Mammogram, right breast, medio-lateral oblique view. 46 y/o patient.
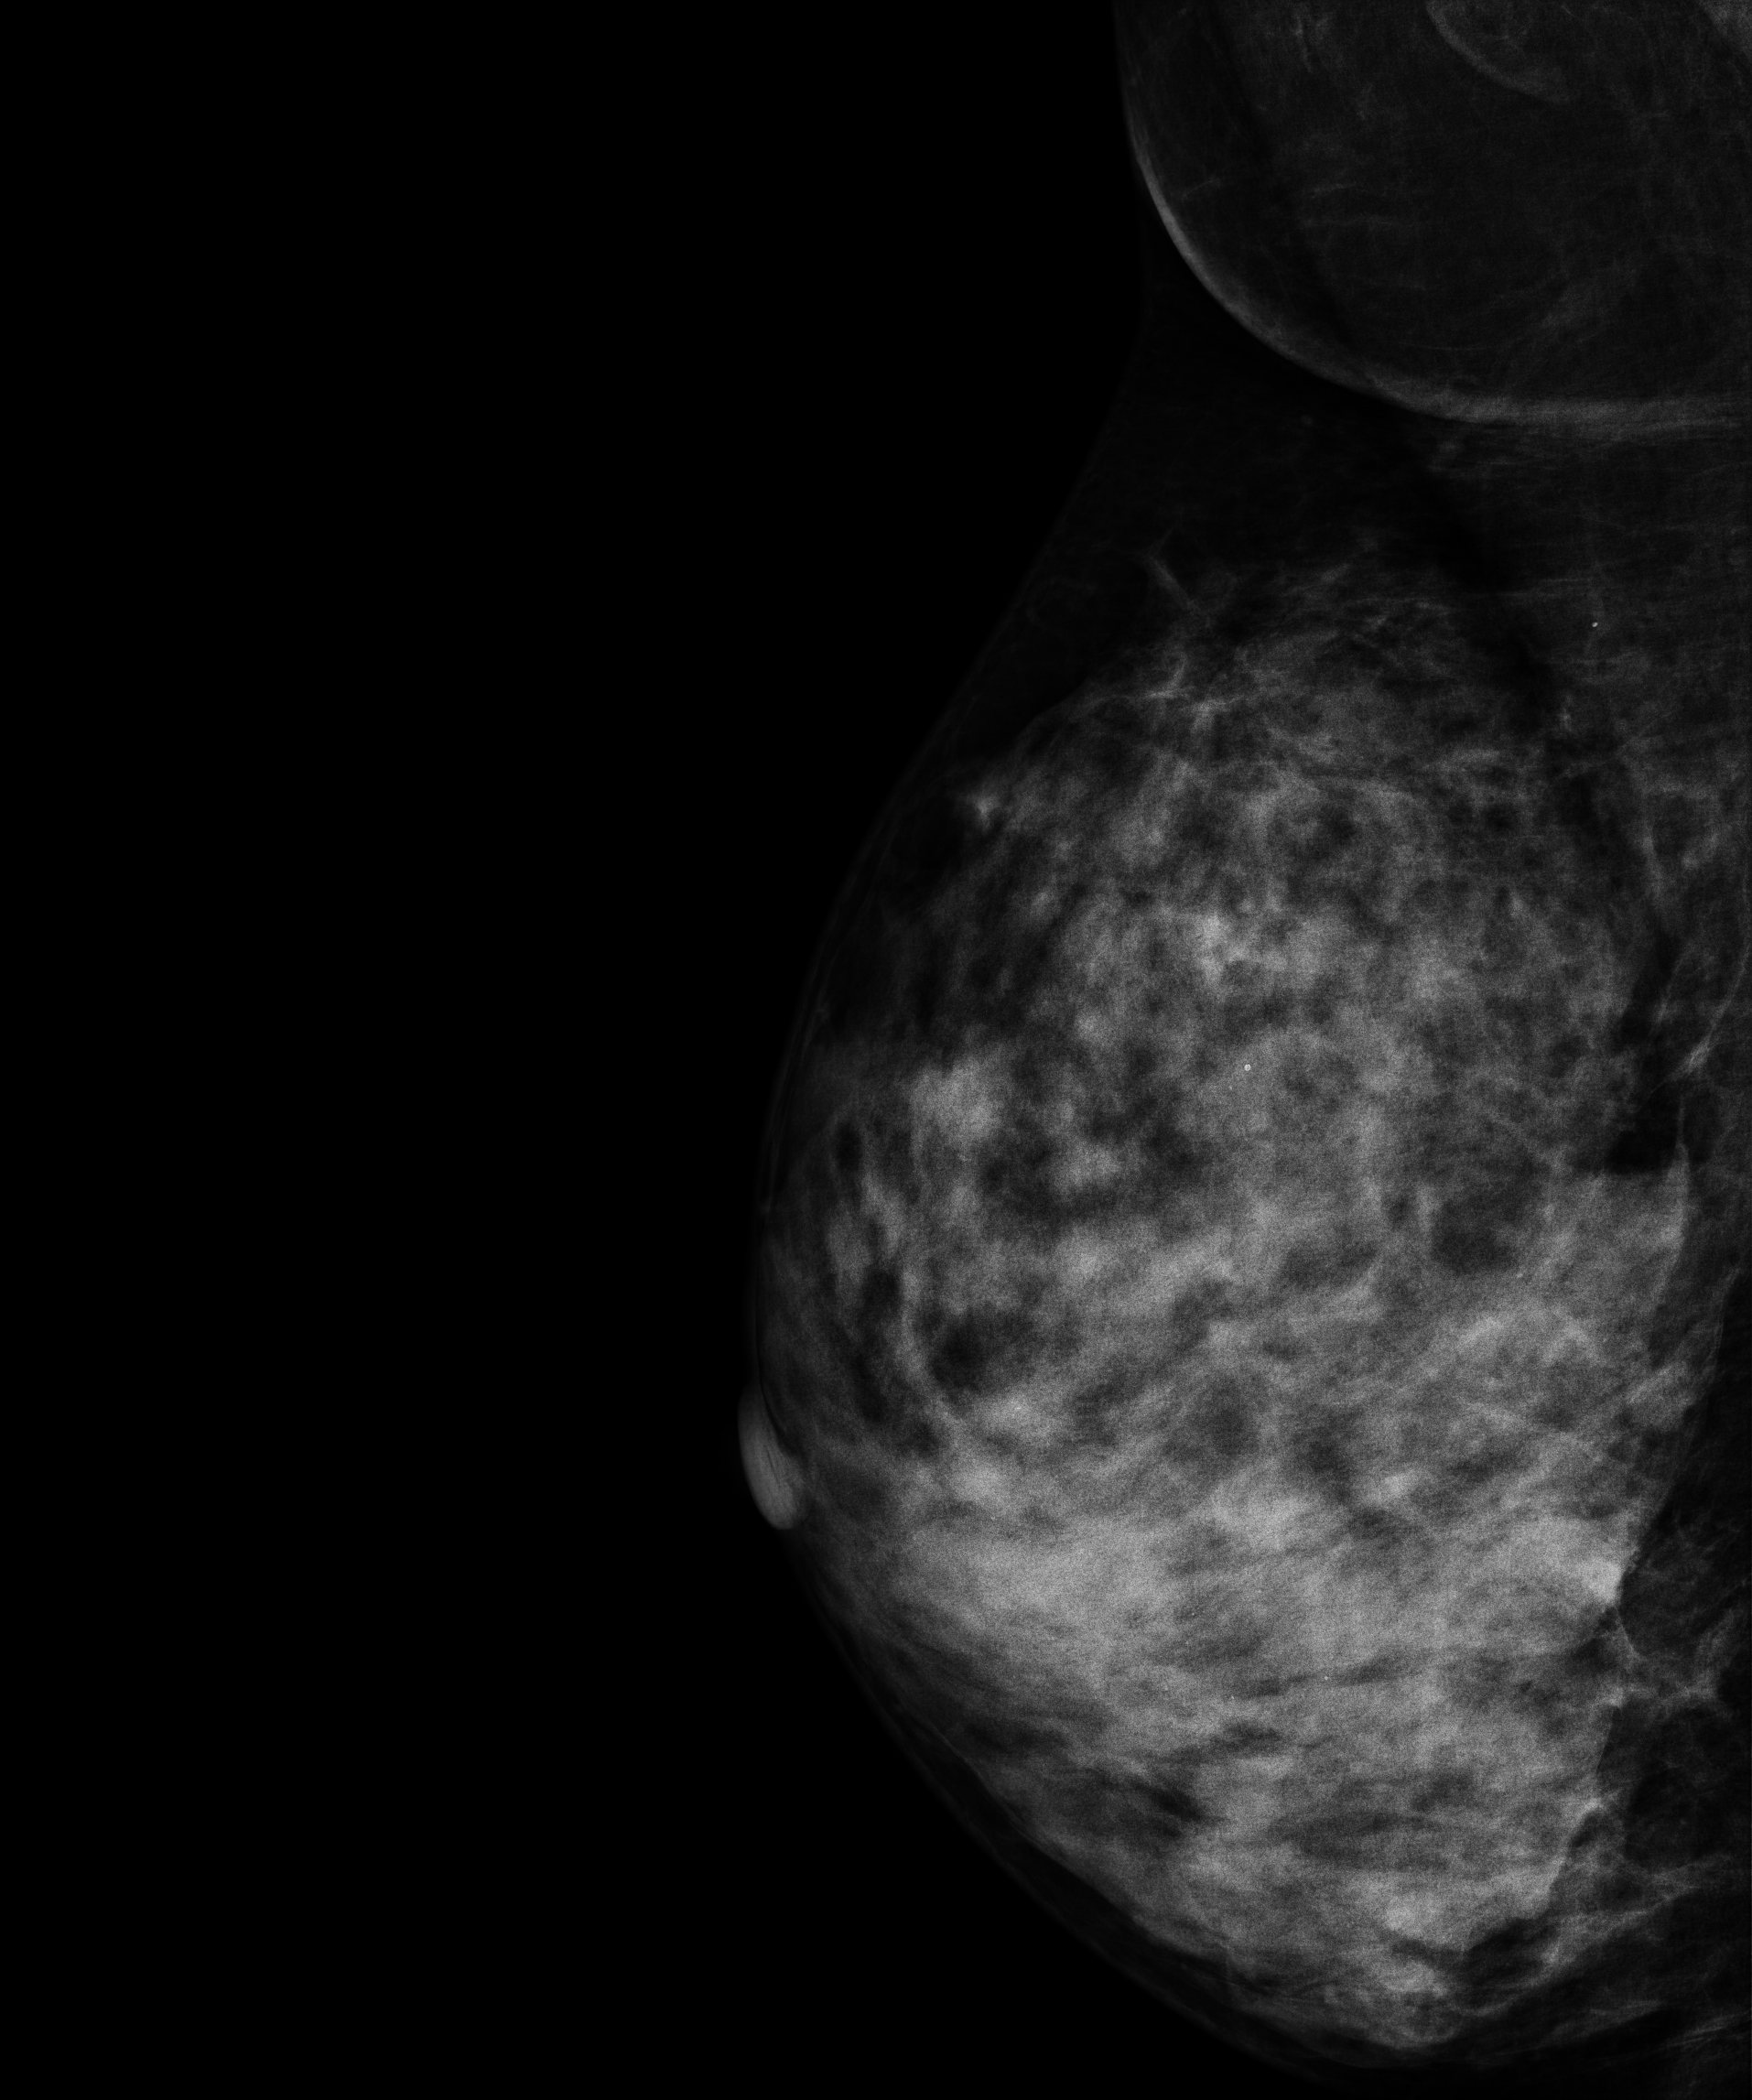
Contralateral breast — no documented abnormality on this side.